Digital mammography. Left breast, CC projection. 39-year-old patient.
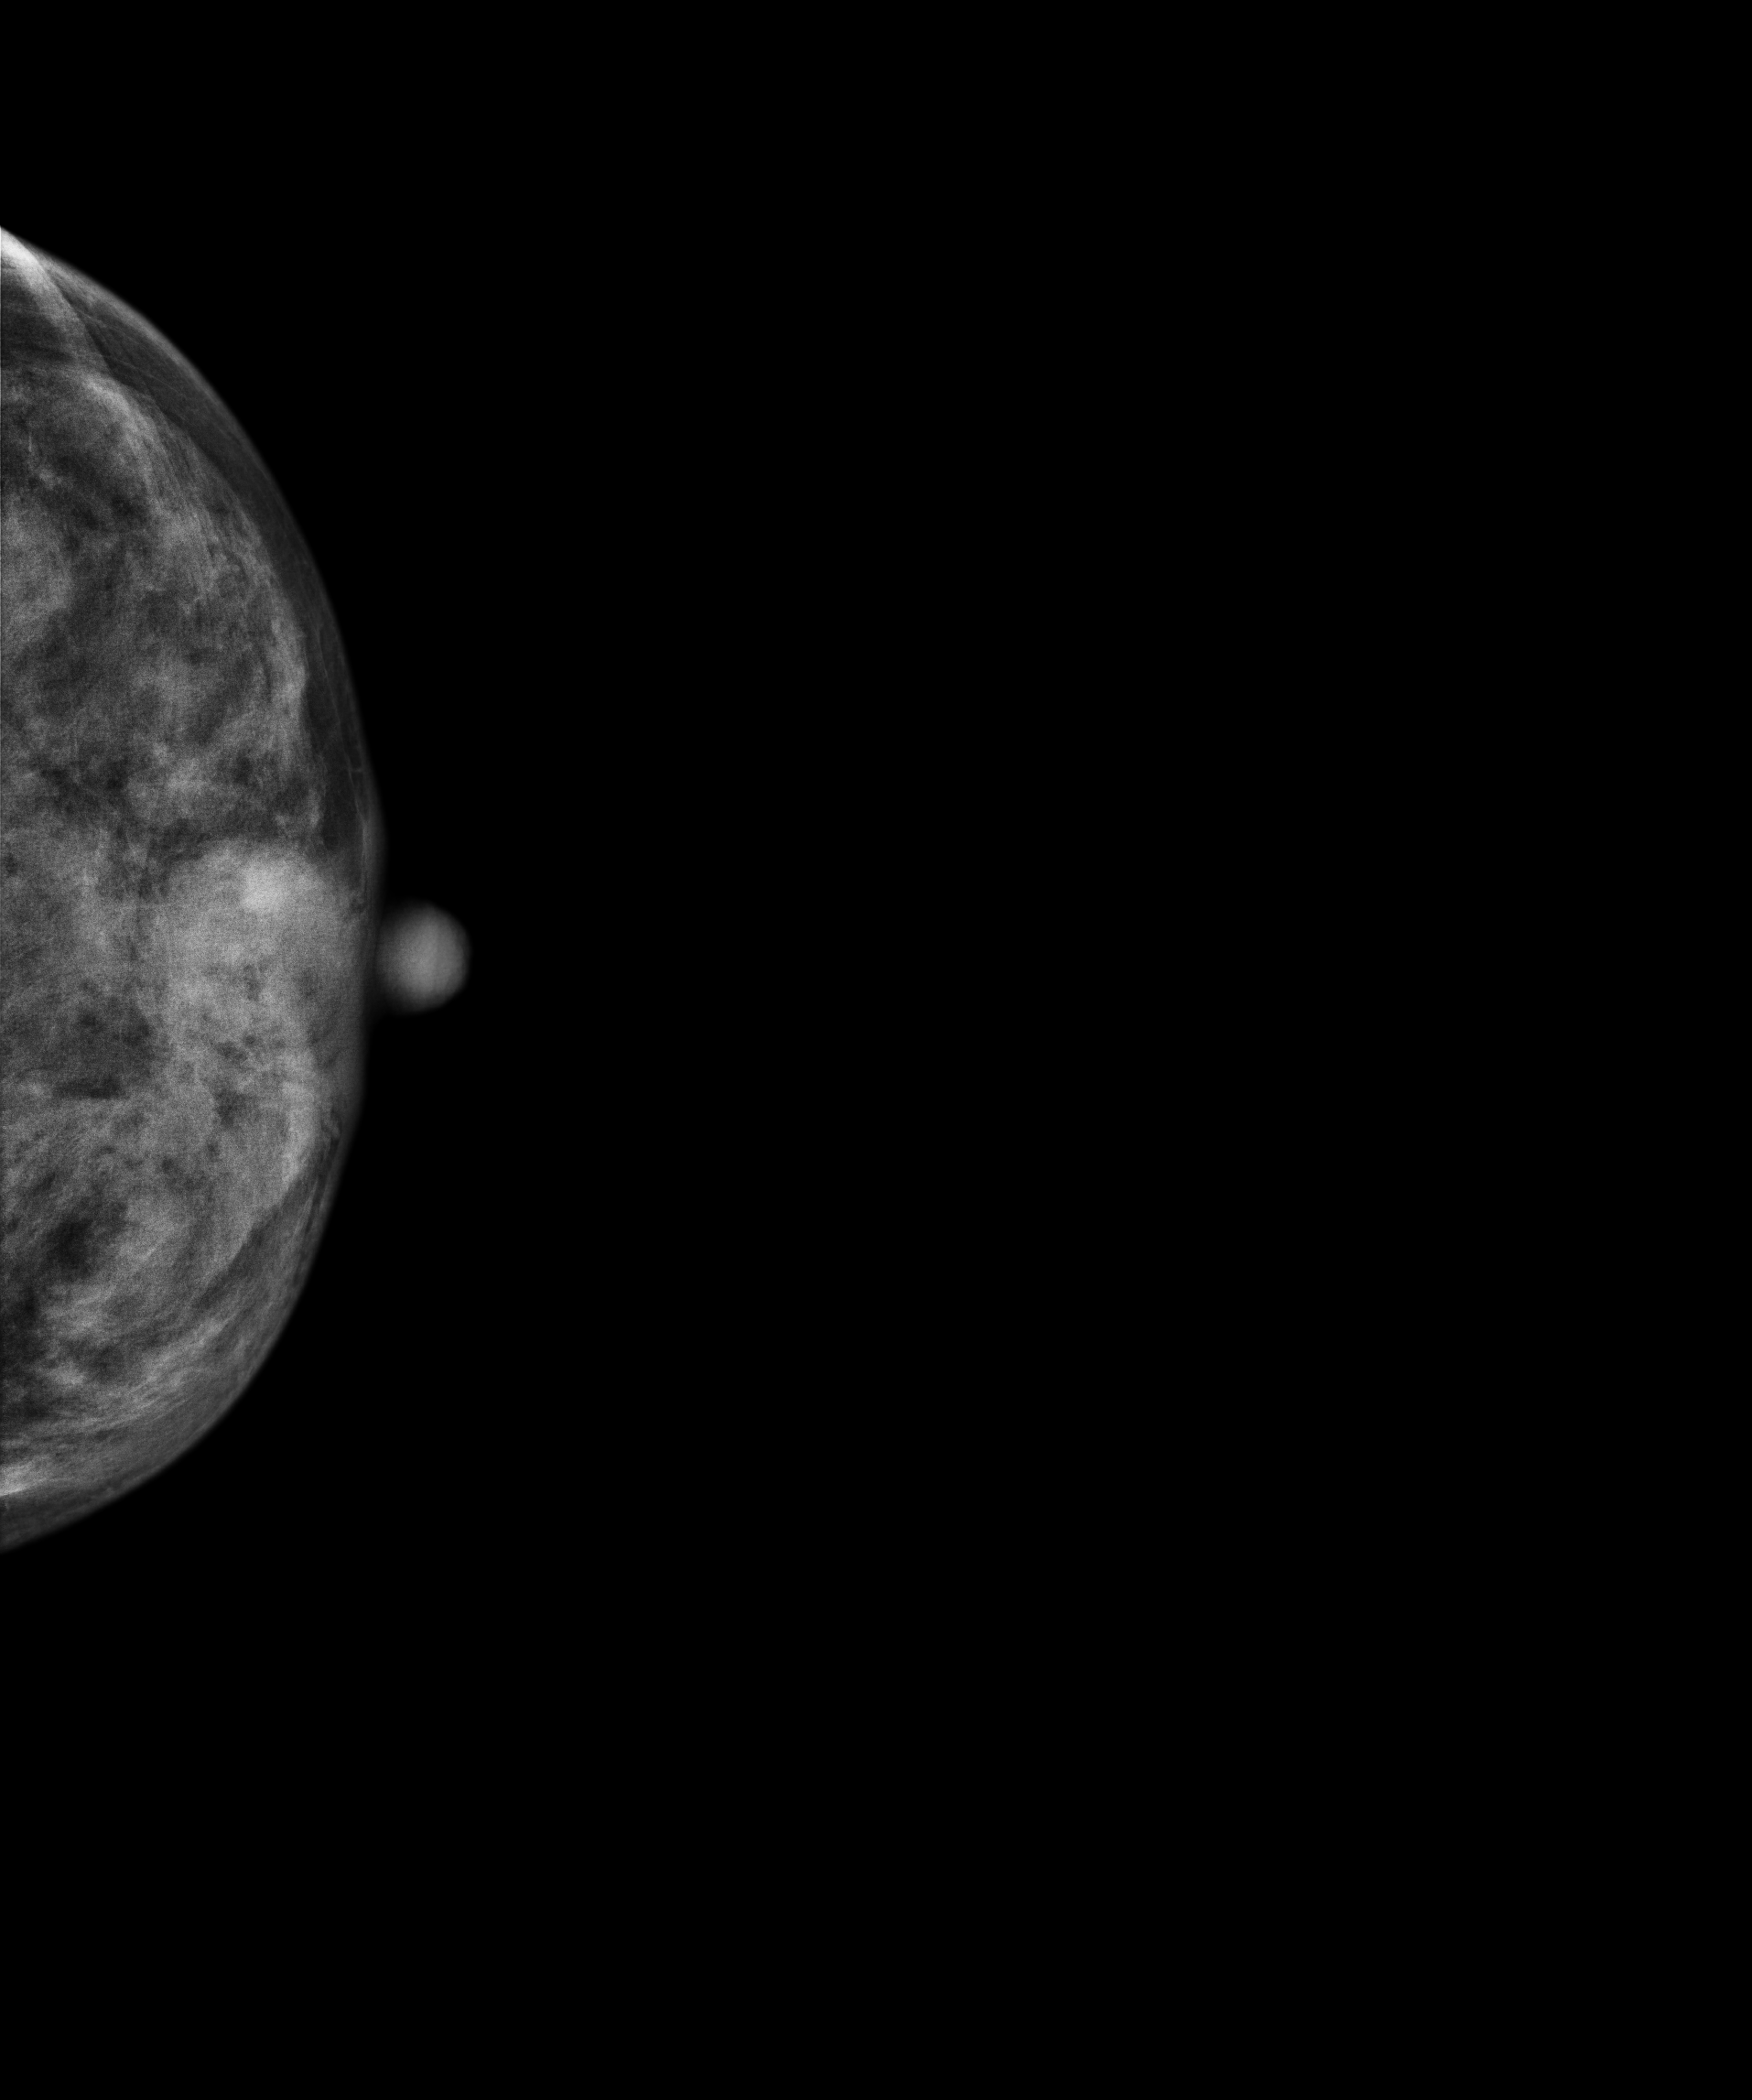
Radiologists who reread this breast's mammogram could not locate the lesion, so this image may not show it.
This breast has a mass, pathology-confirmed malignant.